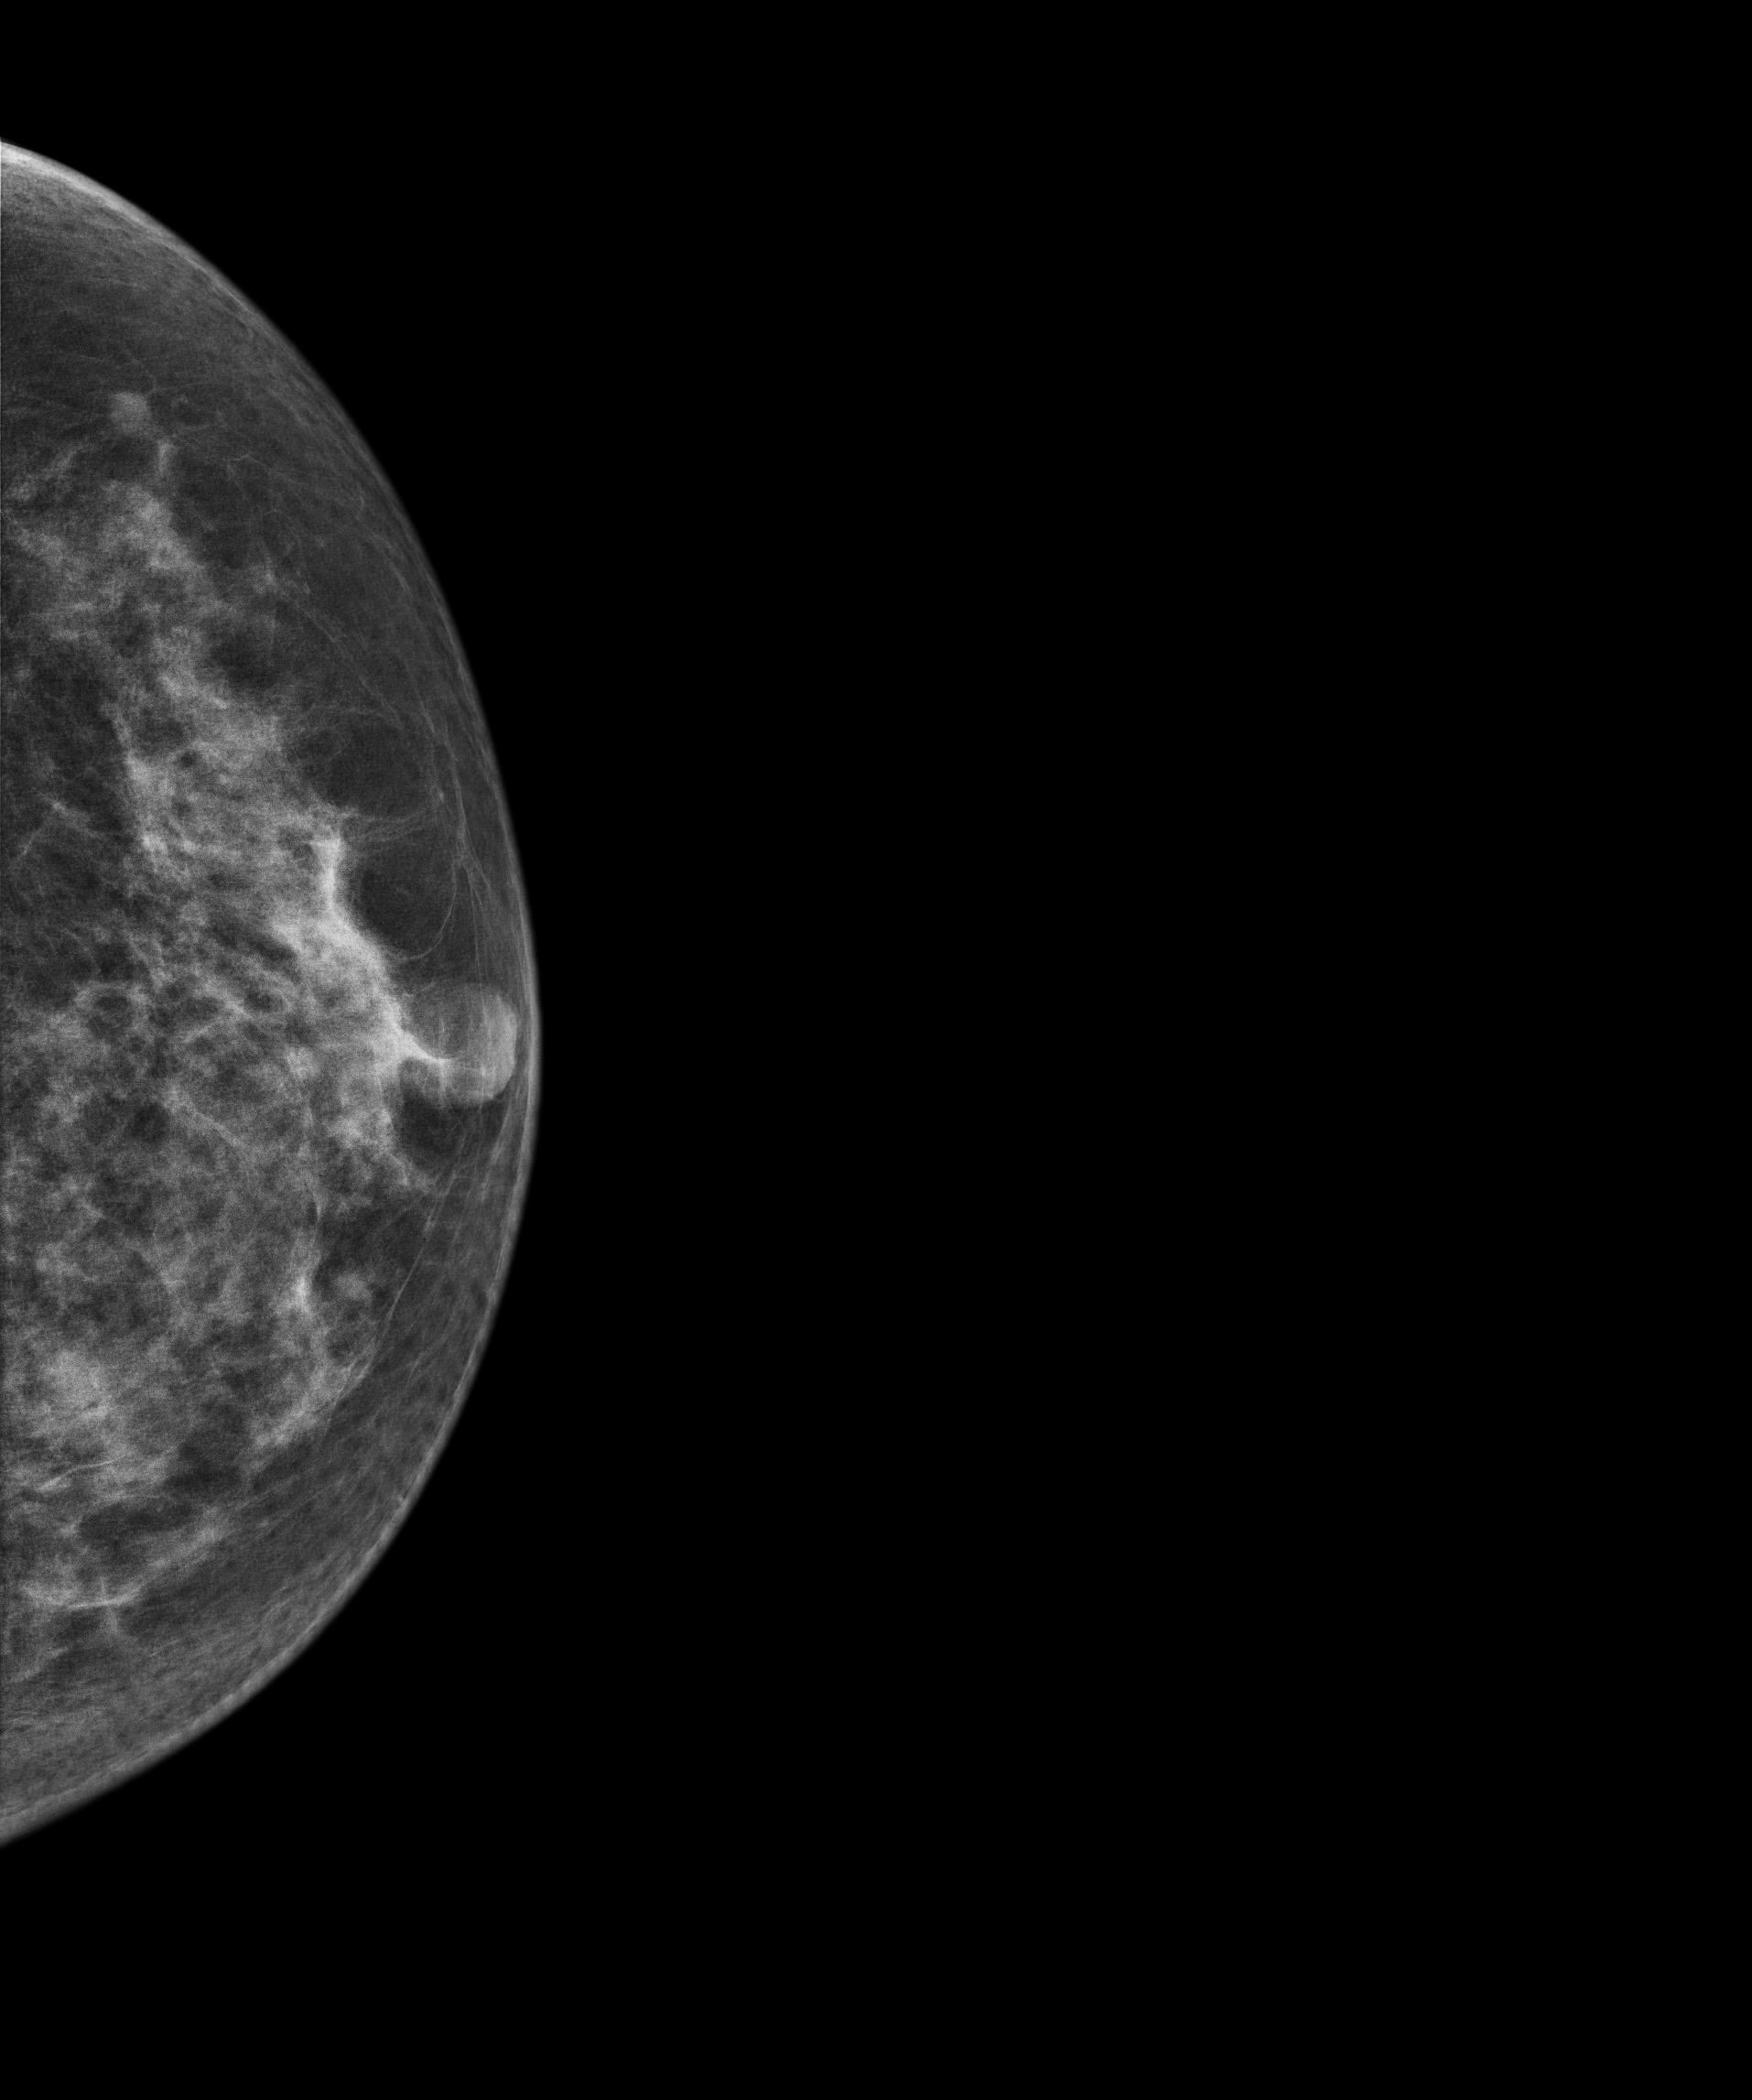
Mammogram — left CC. 62-year-old patient.
Contralateral breast — no documented abnormality on this side.